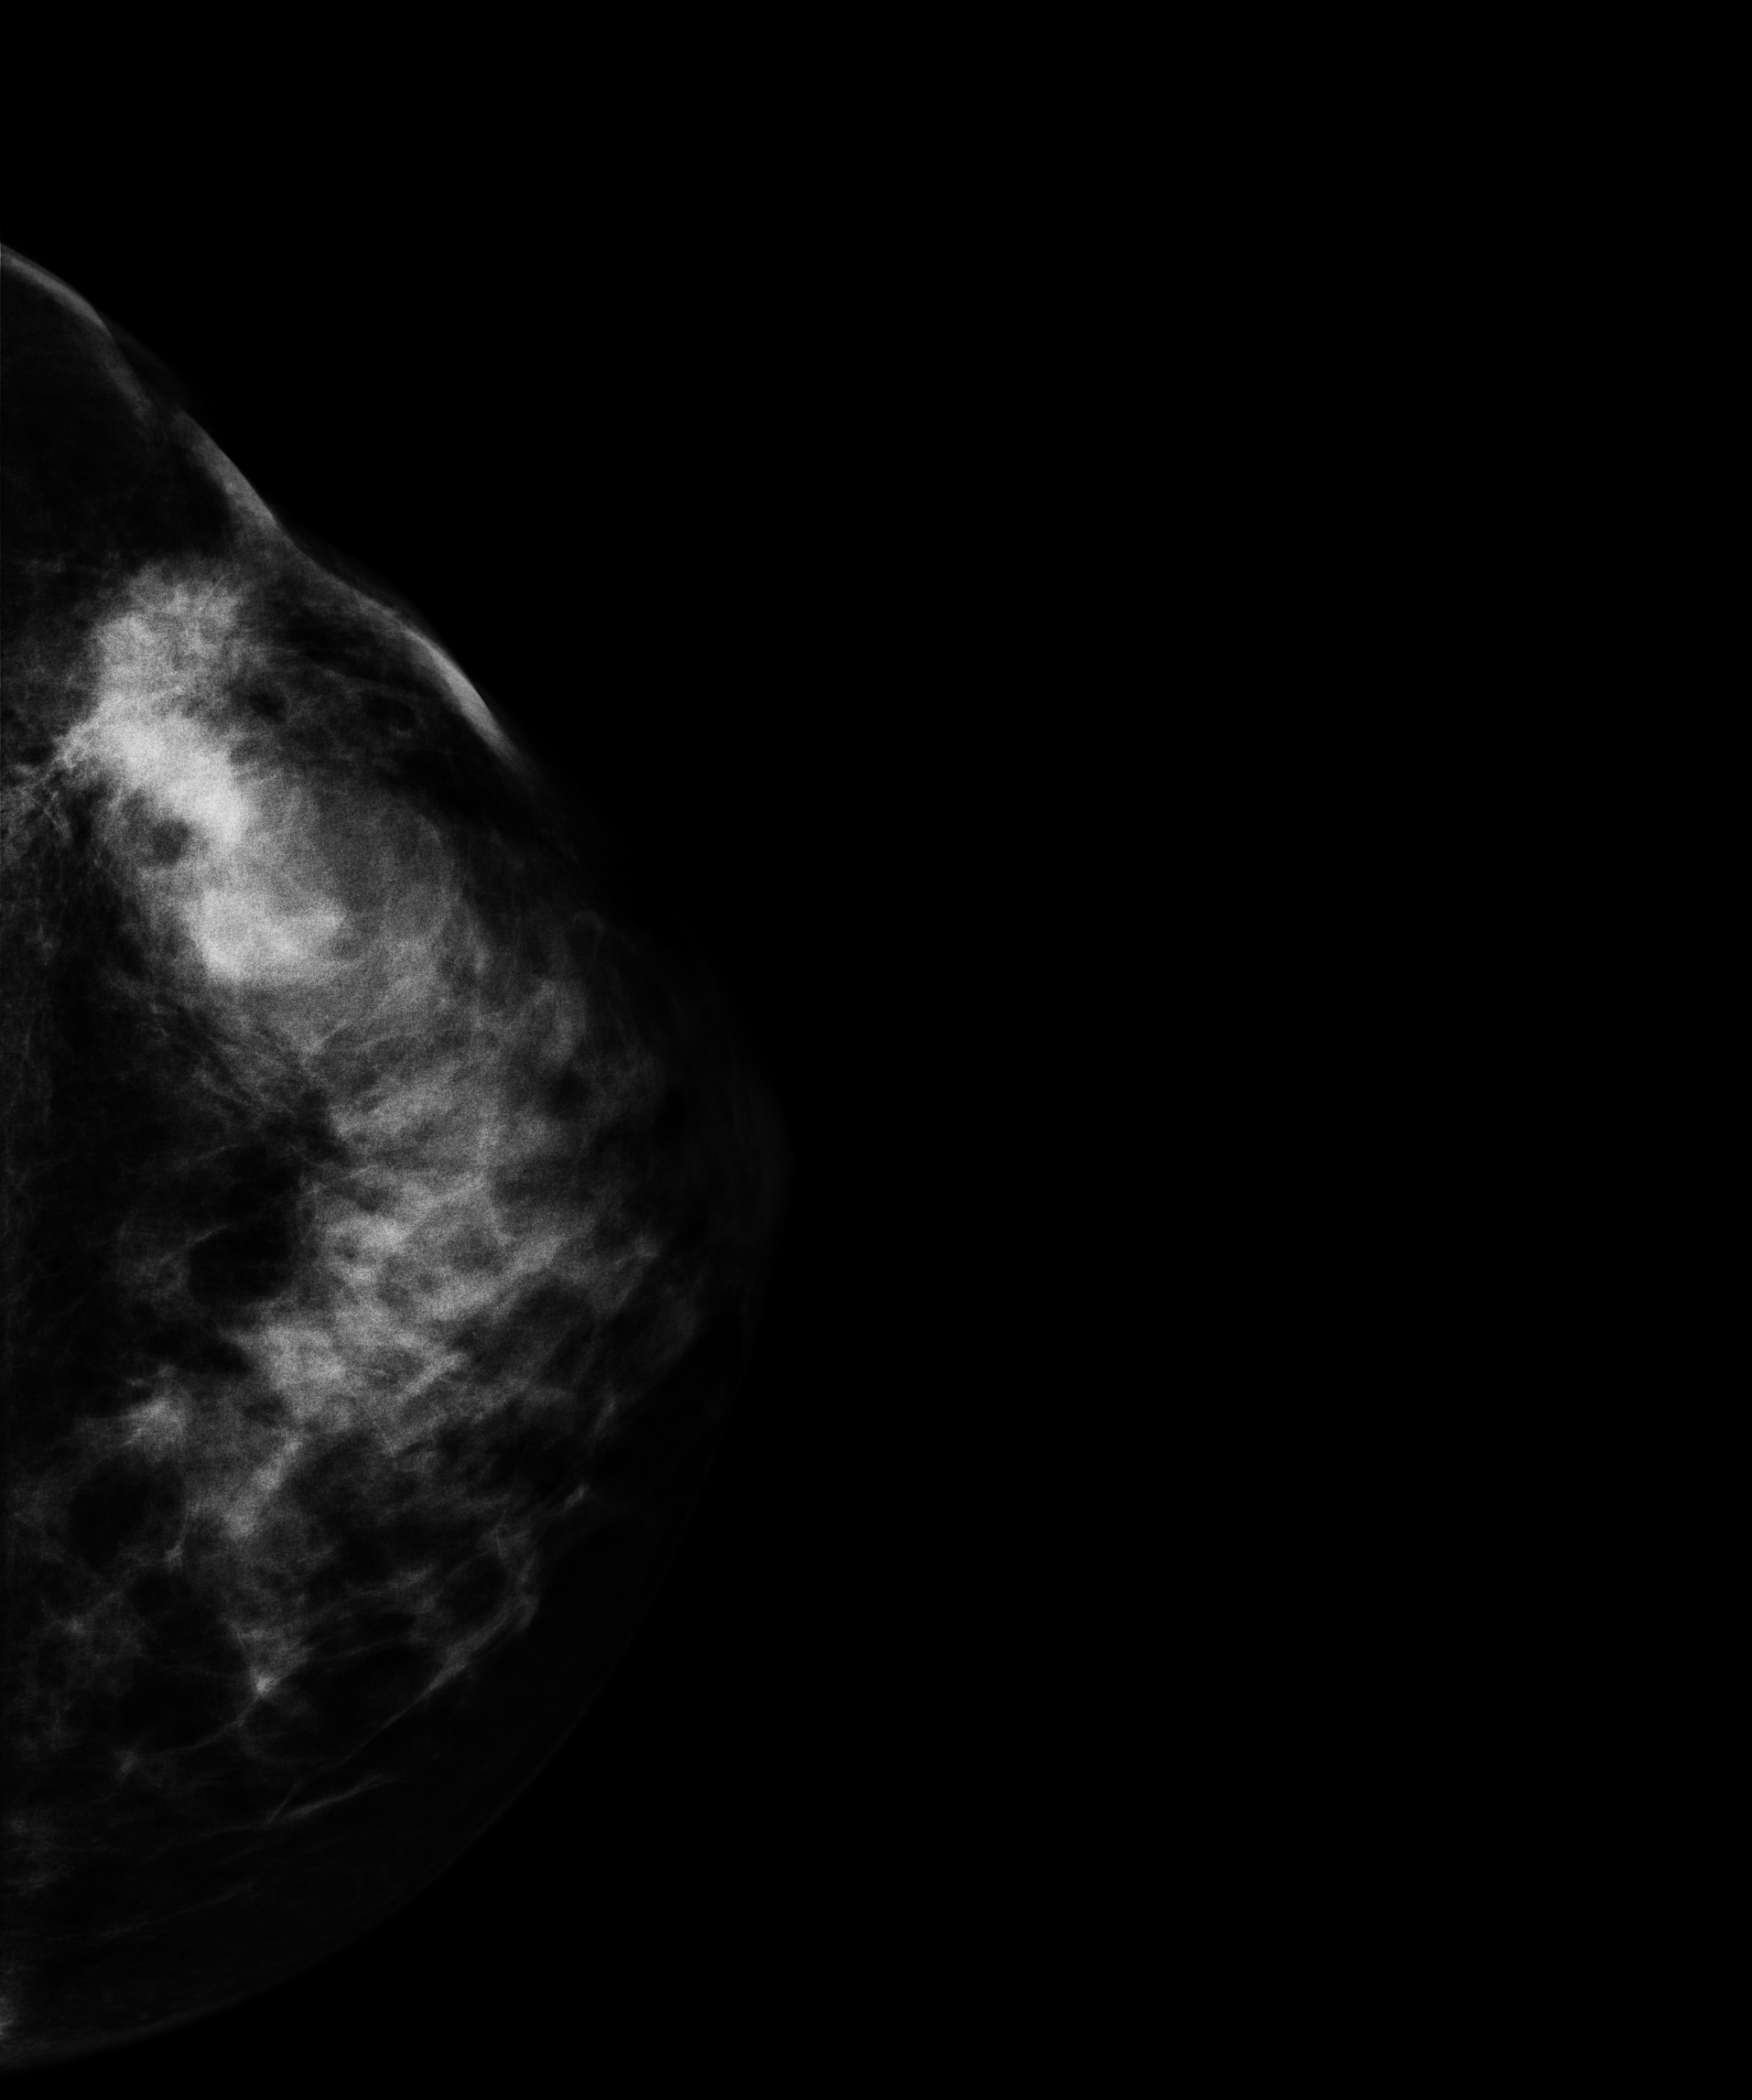
Left-breast mammogram, cranio-caudal. 49 y/o patient.
This breast has a mass, histologically confirmed malignant. Molecular subtype: triple-negative.